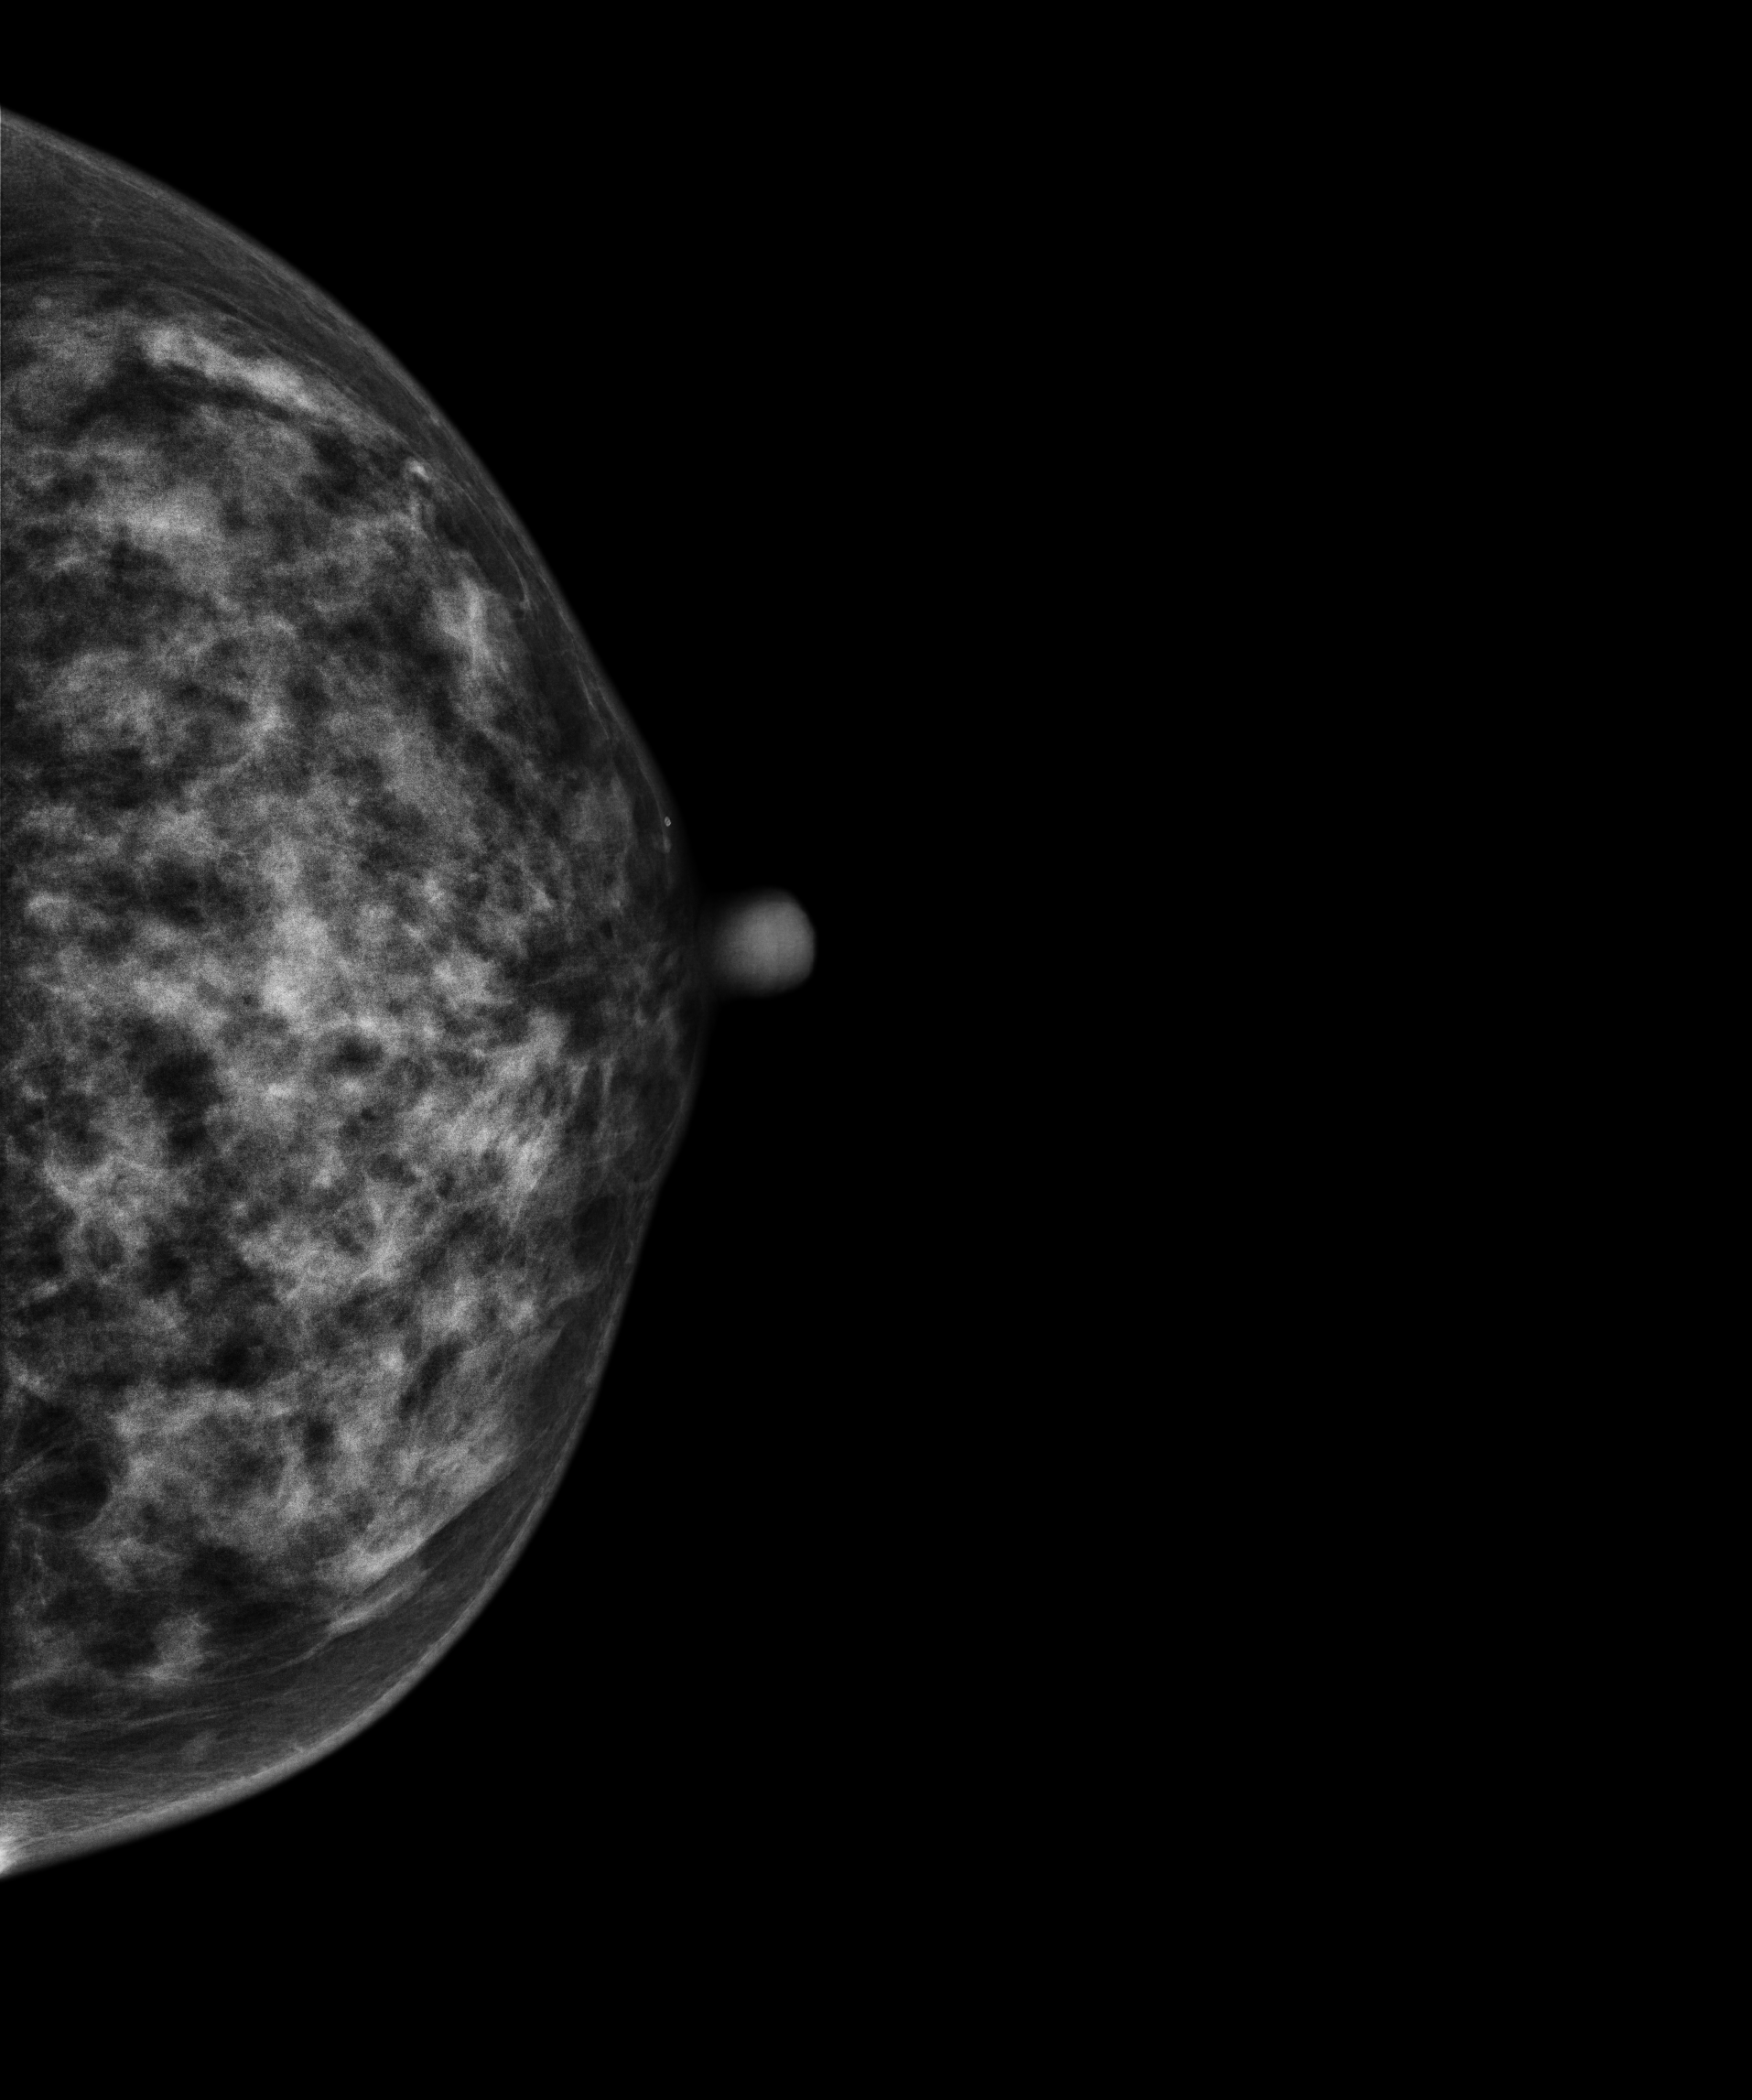
Digital mammography. Left breast, cranio-caudal projection. Patient age 42.
Contralateral breast — no documented abnormality on this side.